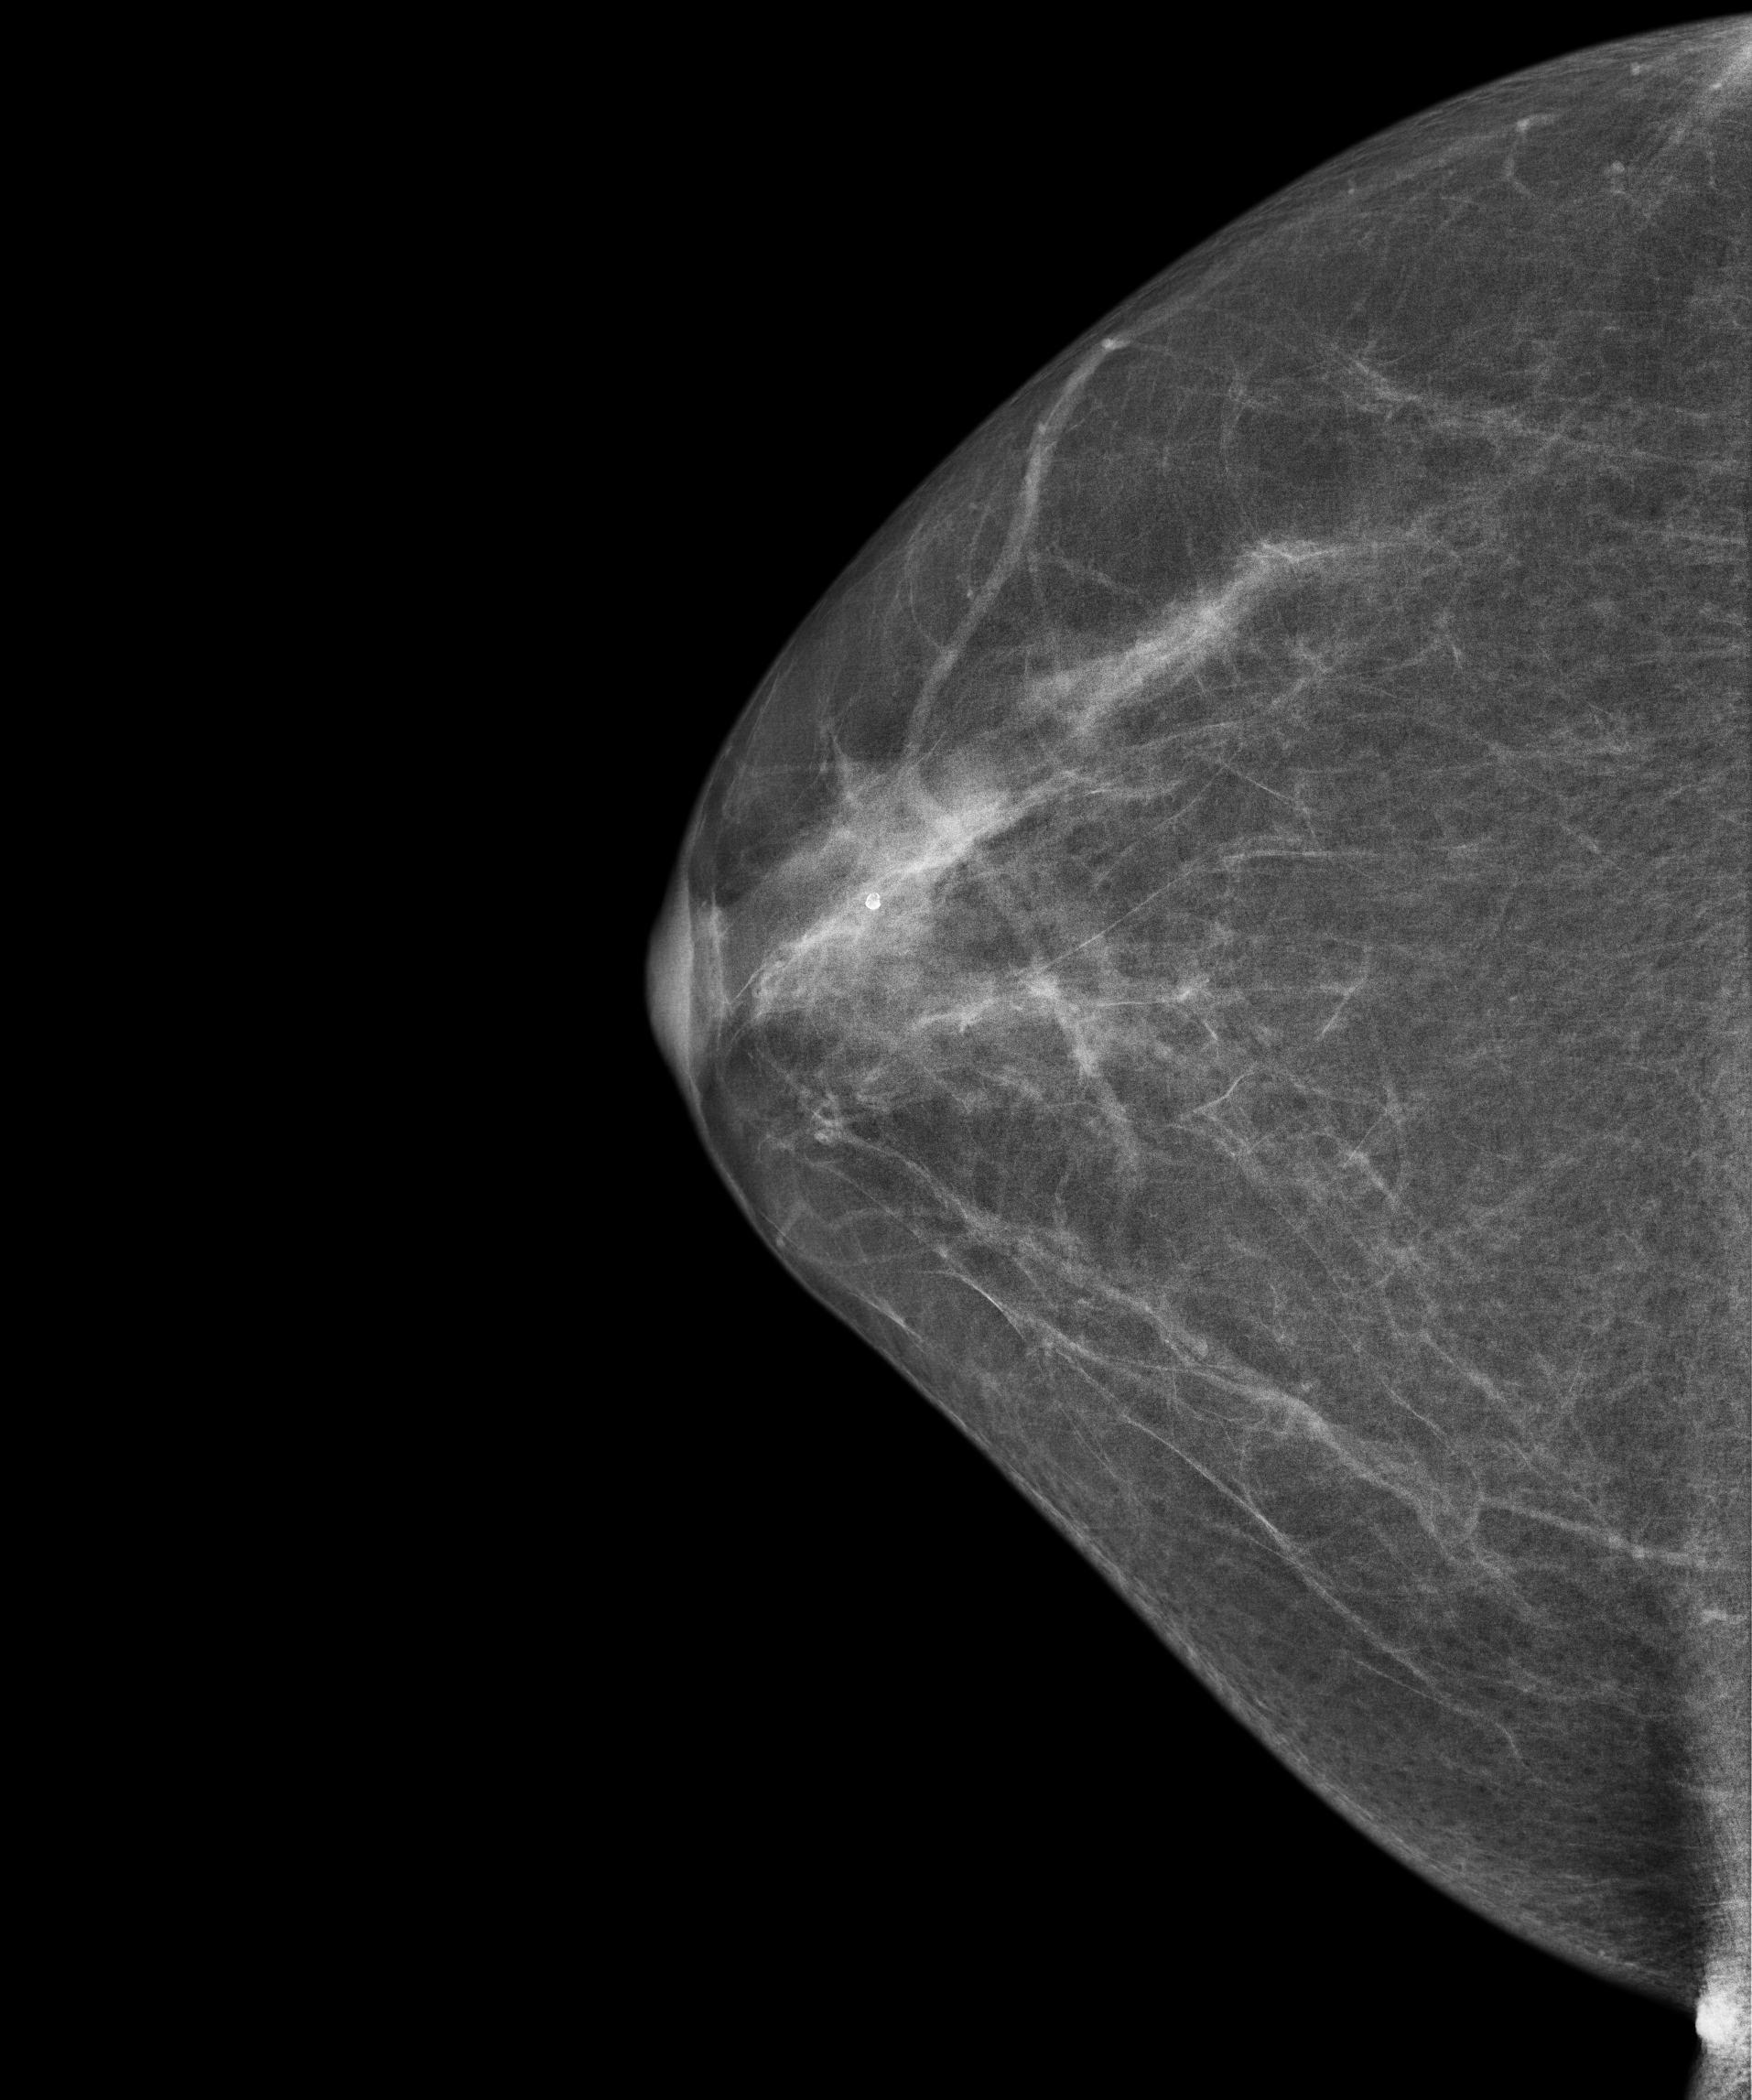
Right-breast mammogram, cranio-caudal. 60 y/o patient.
This breast has a mass, pathology-confirmed malignant.